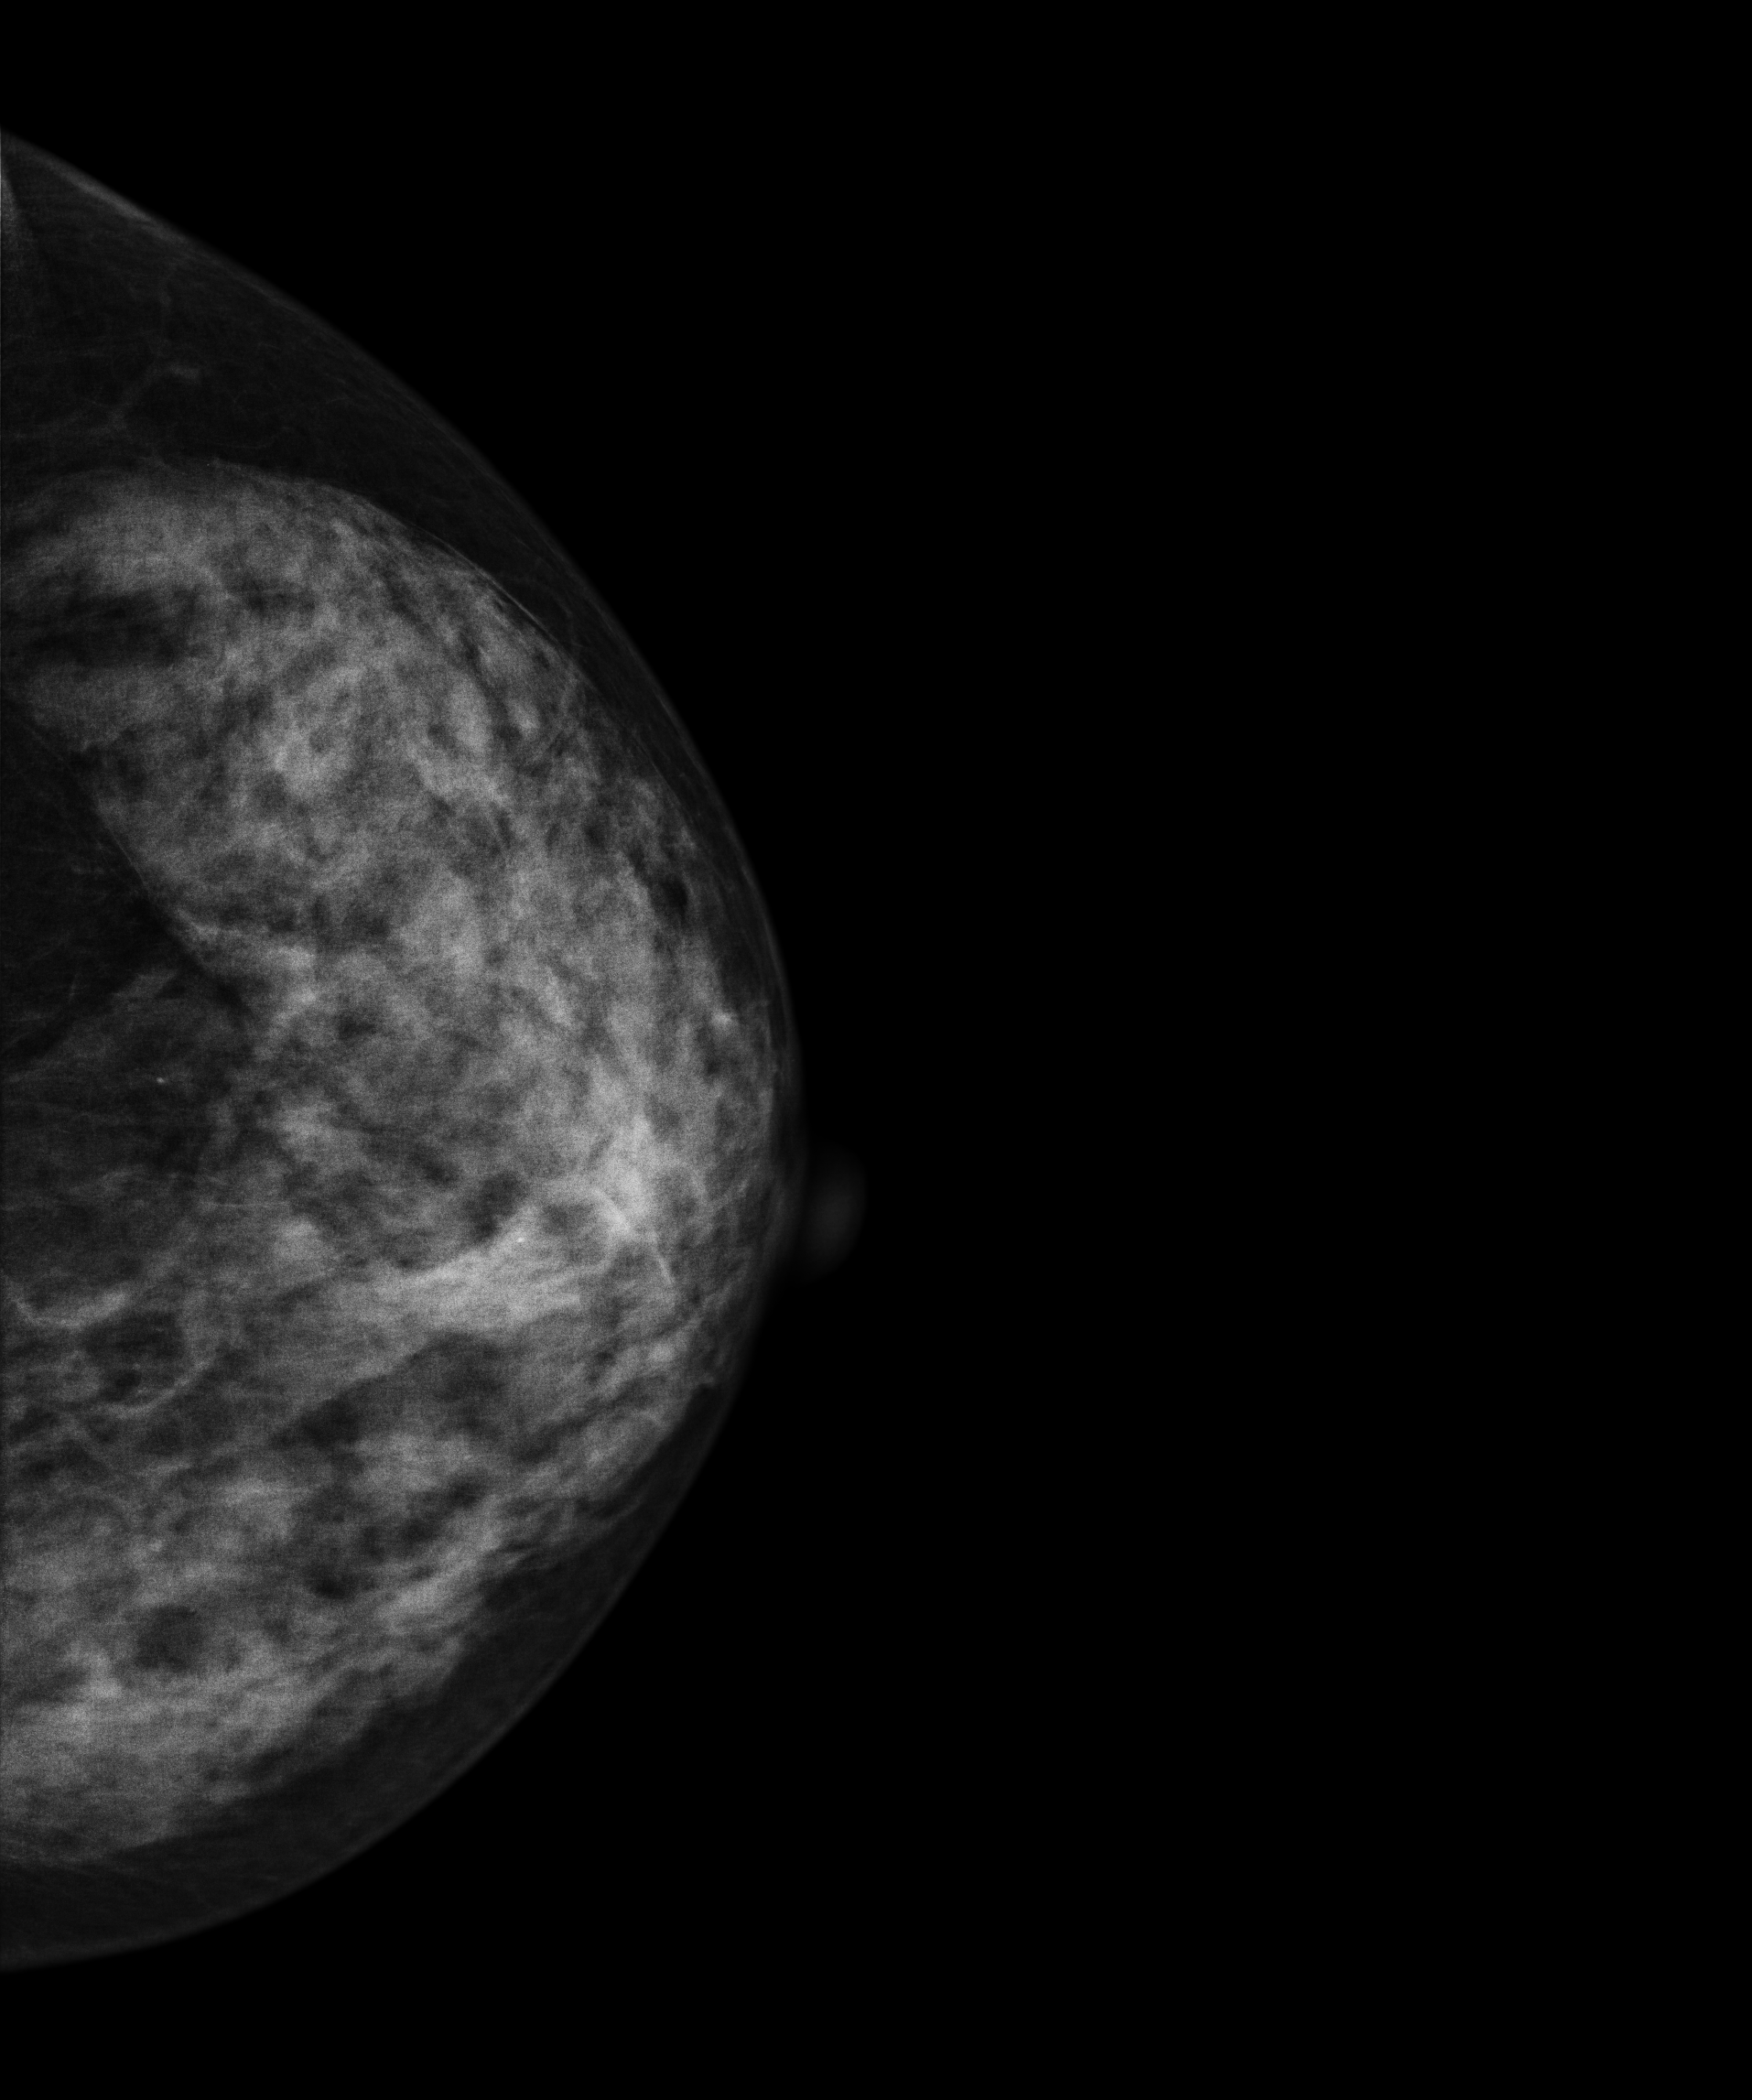
Left-breast mammogram, cranio-caudal. Patient age 53.
Contralateral breast — no documented abnormality on this side.